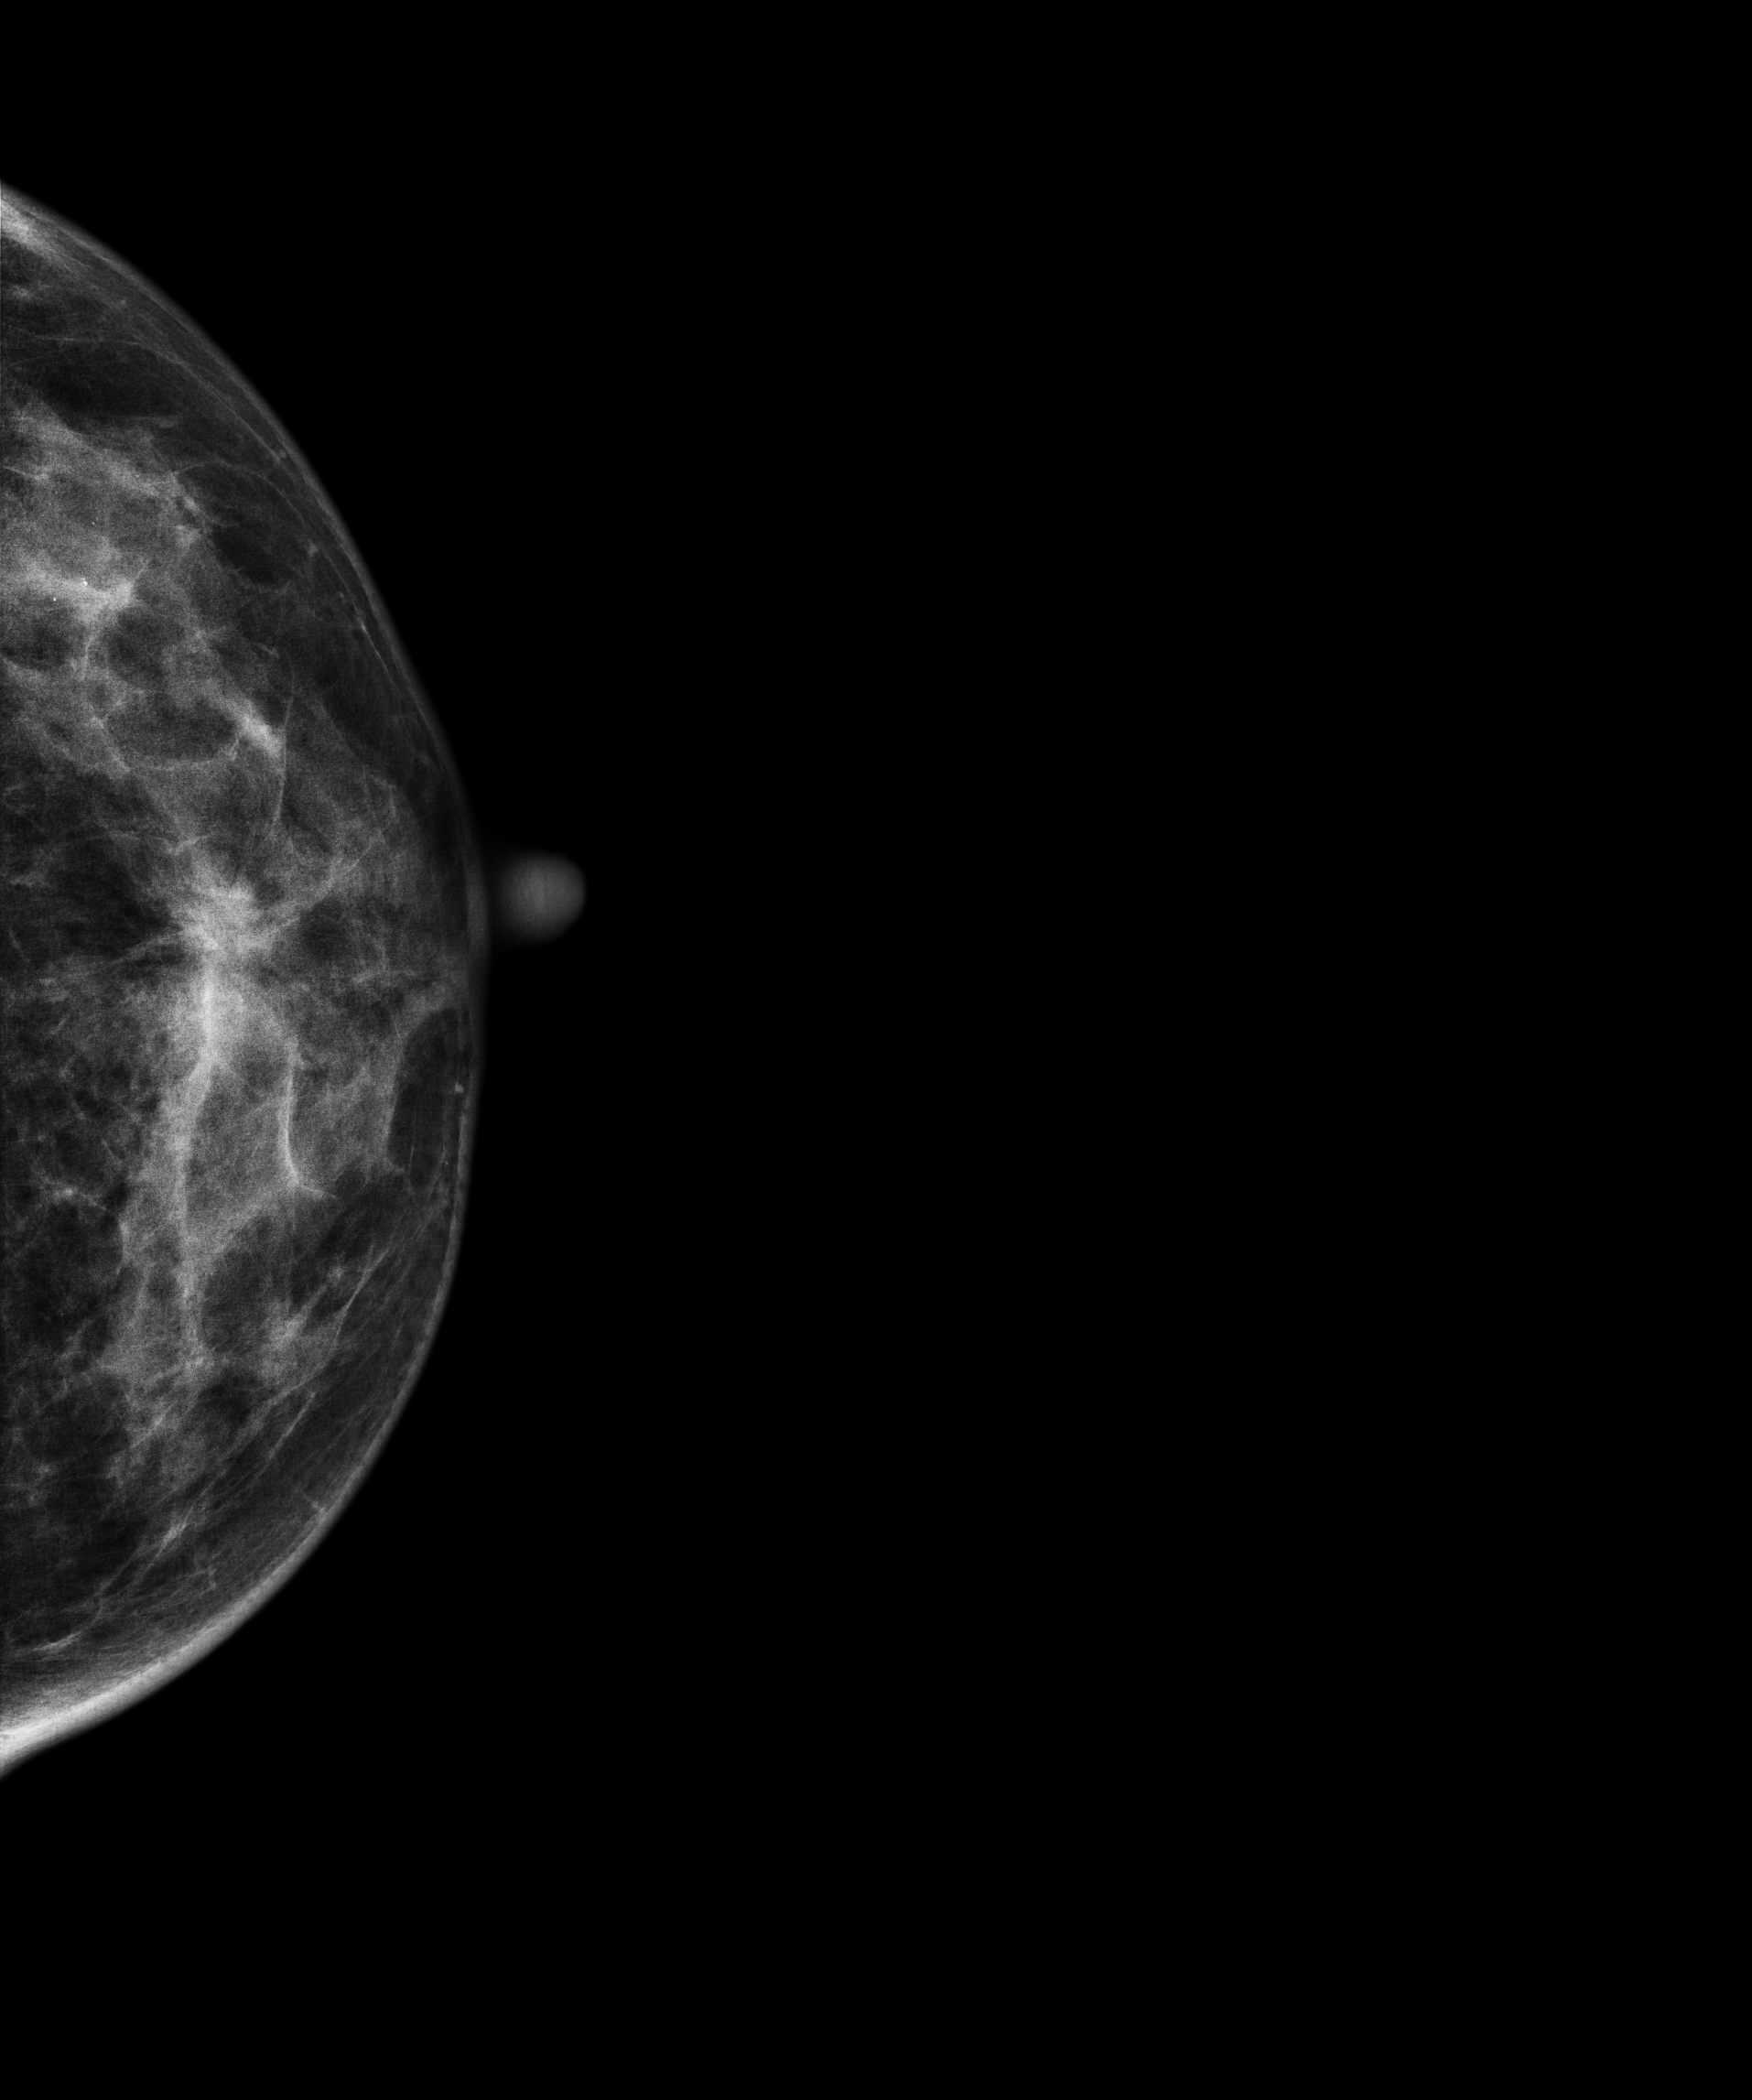
Mammogram, left breast, cranio-caudal view. 43-year-old patient.
This breast has a mass, biopsy-confirmed malignant. Molecular subtype: luminal B.